Mammogram — right MLO. 46 y/o patient.
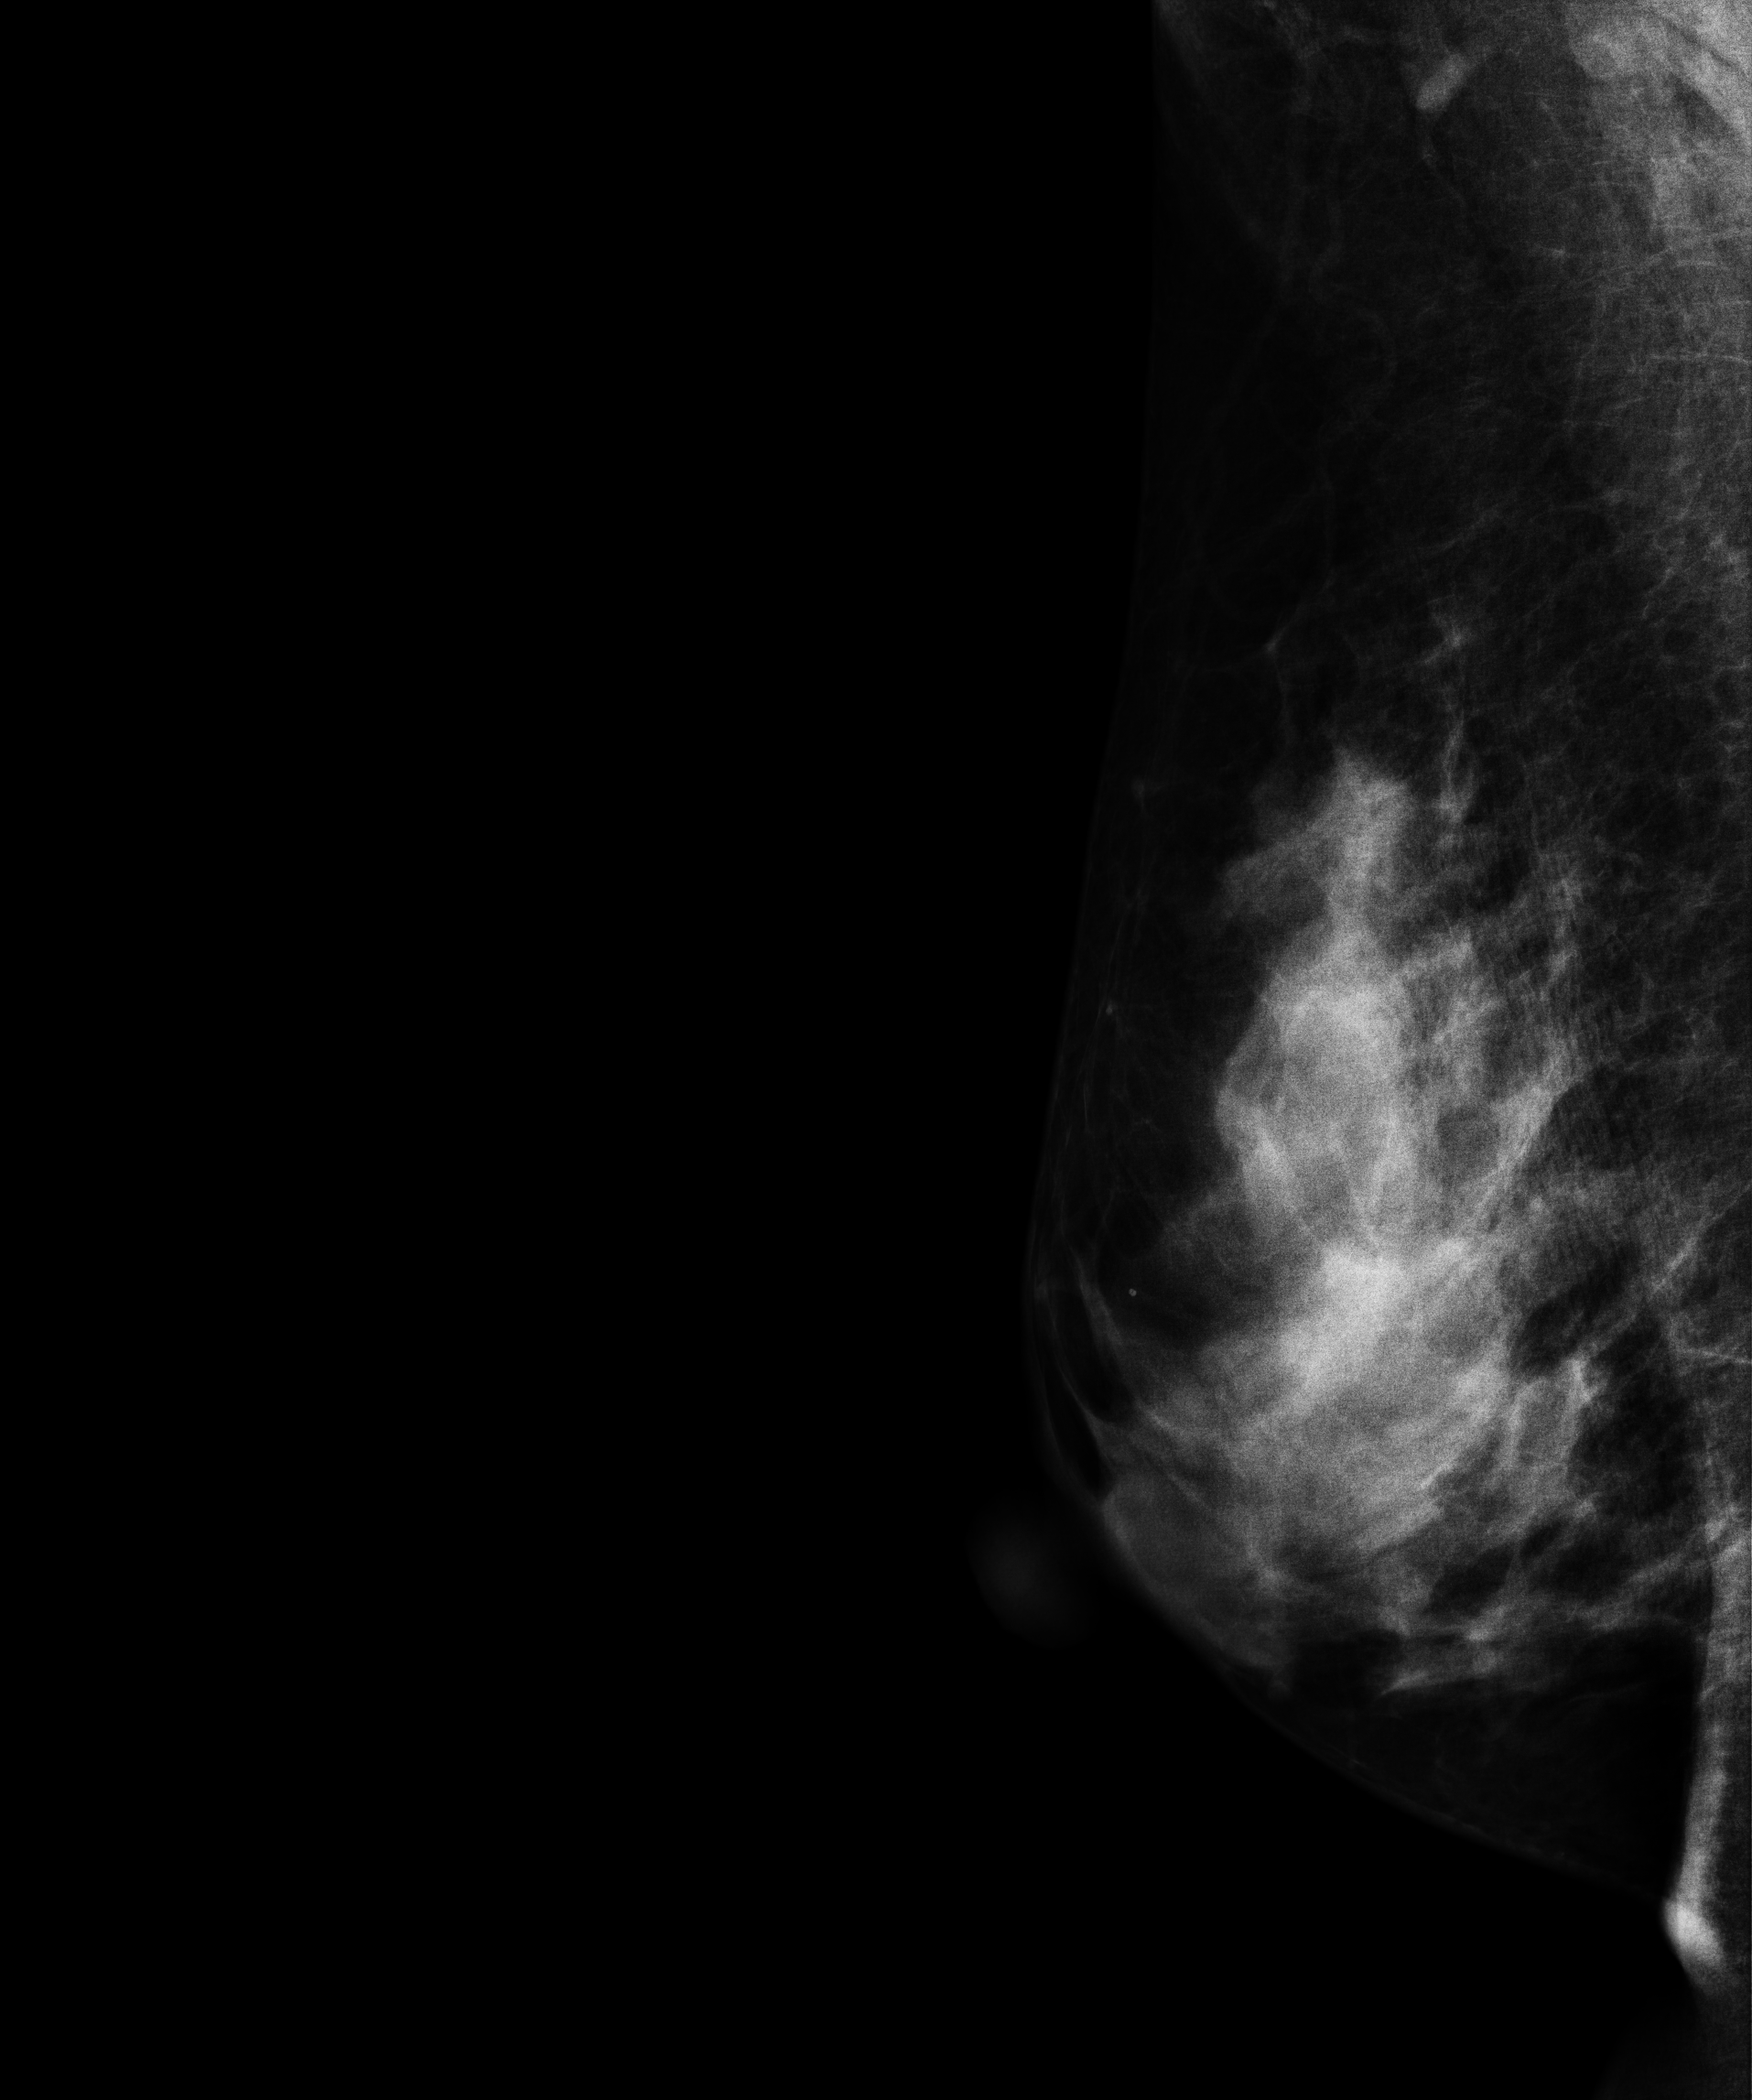
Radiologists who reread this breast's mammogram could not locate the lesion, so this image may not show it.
This breast has a mass, biopsy-confirmed benign.